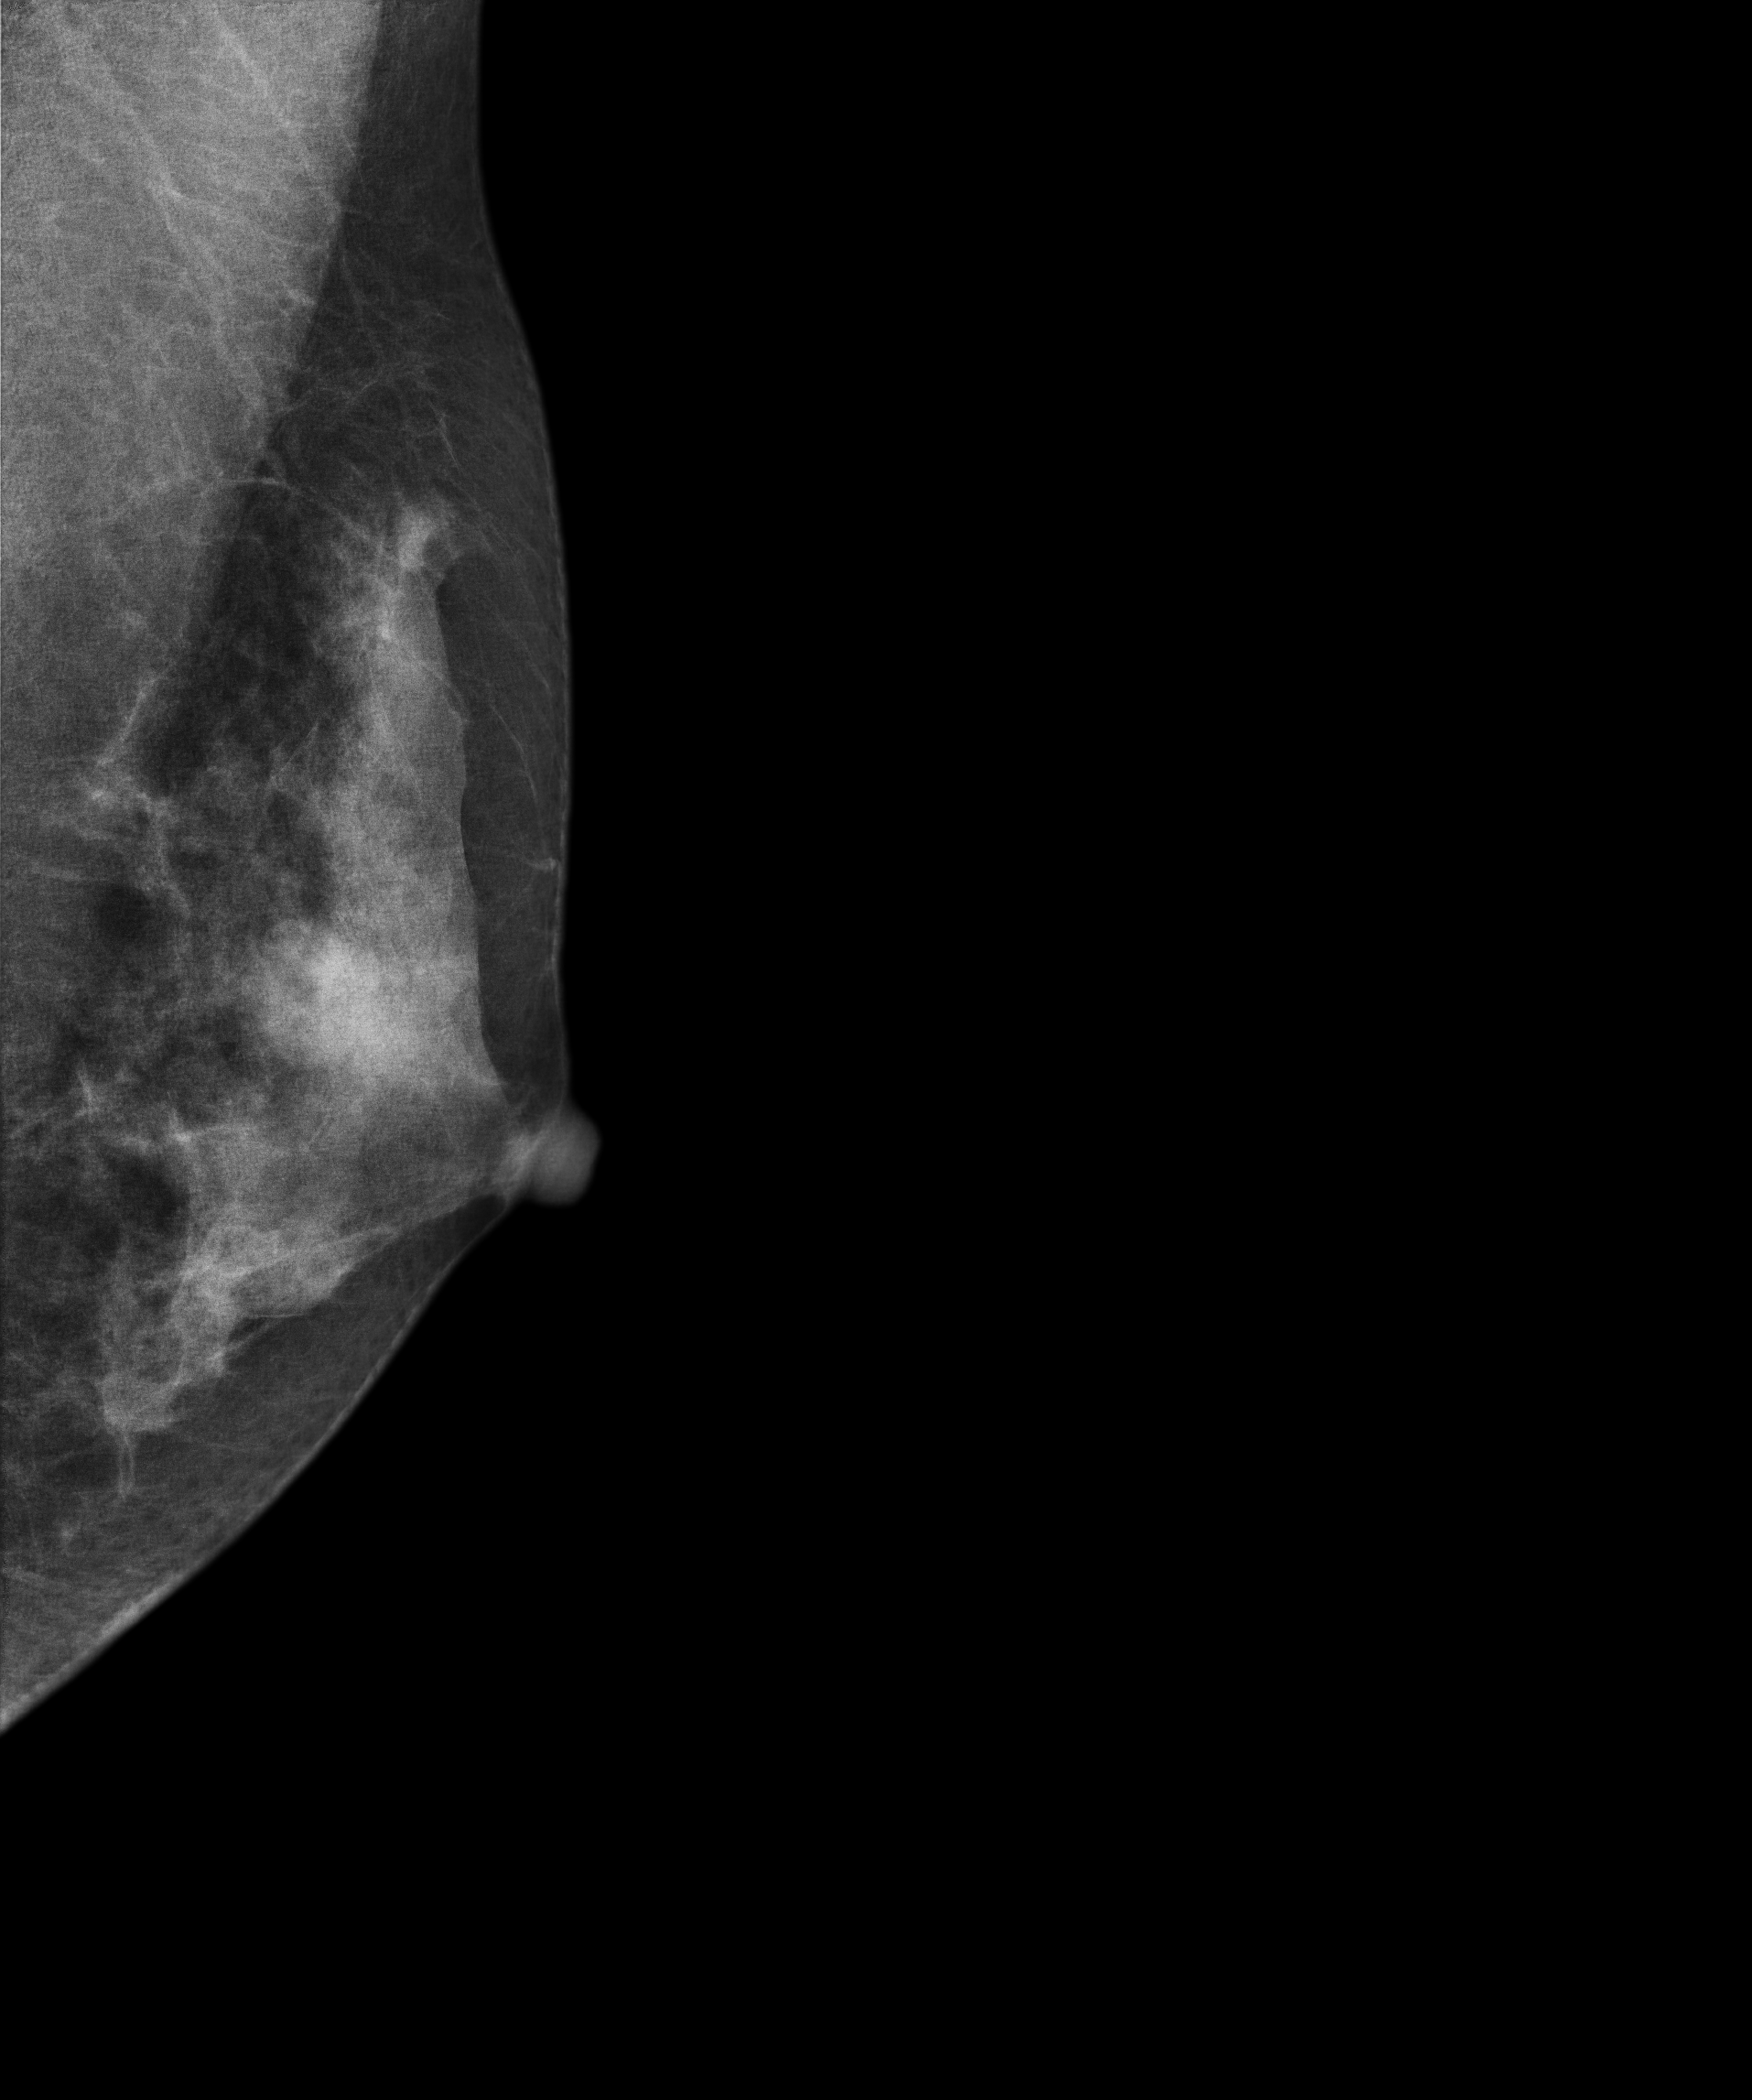
Digital mammography. Left breast, medio-lateral oblique projection. 36 y/o patient.
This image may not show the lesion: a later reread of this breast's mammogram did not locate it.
This breast has a mass and calcifications, pathology-confirmed benign.